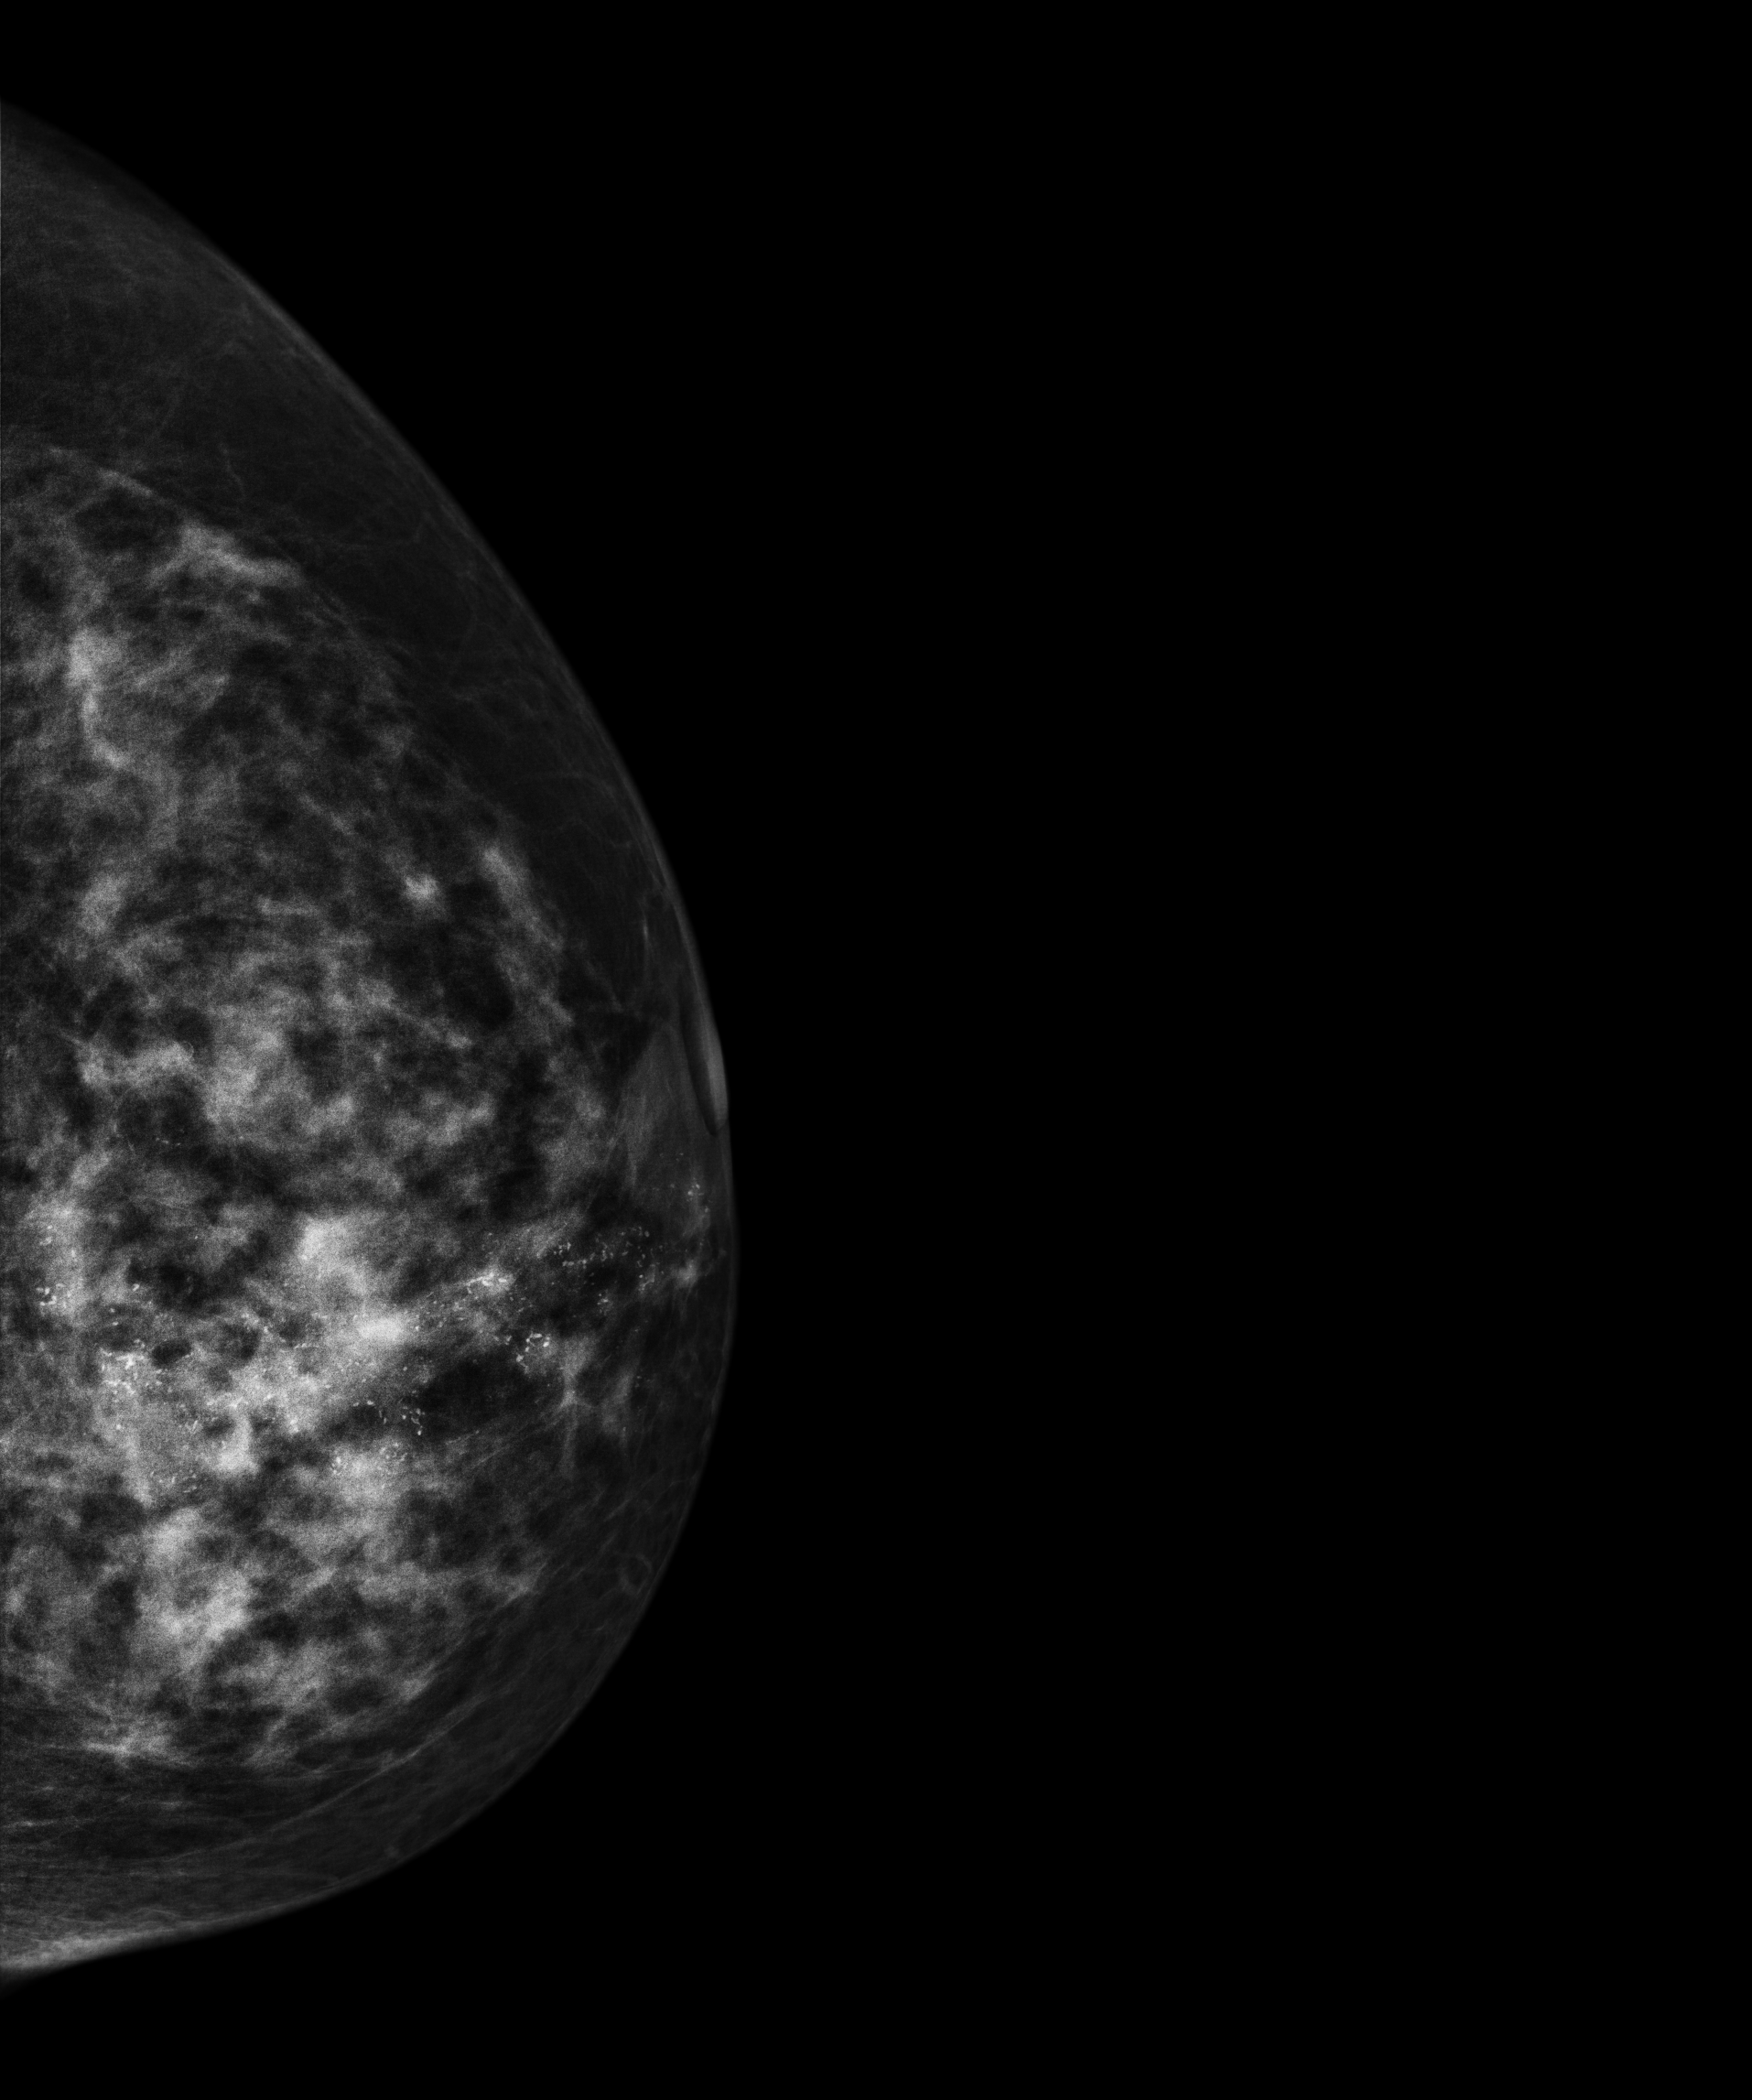
Mammogram — left cranio-caudal. 55-year-old patient.
This breast has a mass and calcifications, histologically confirmed malignant. Molecular subtype: luminal B.